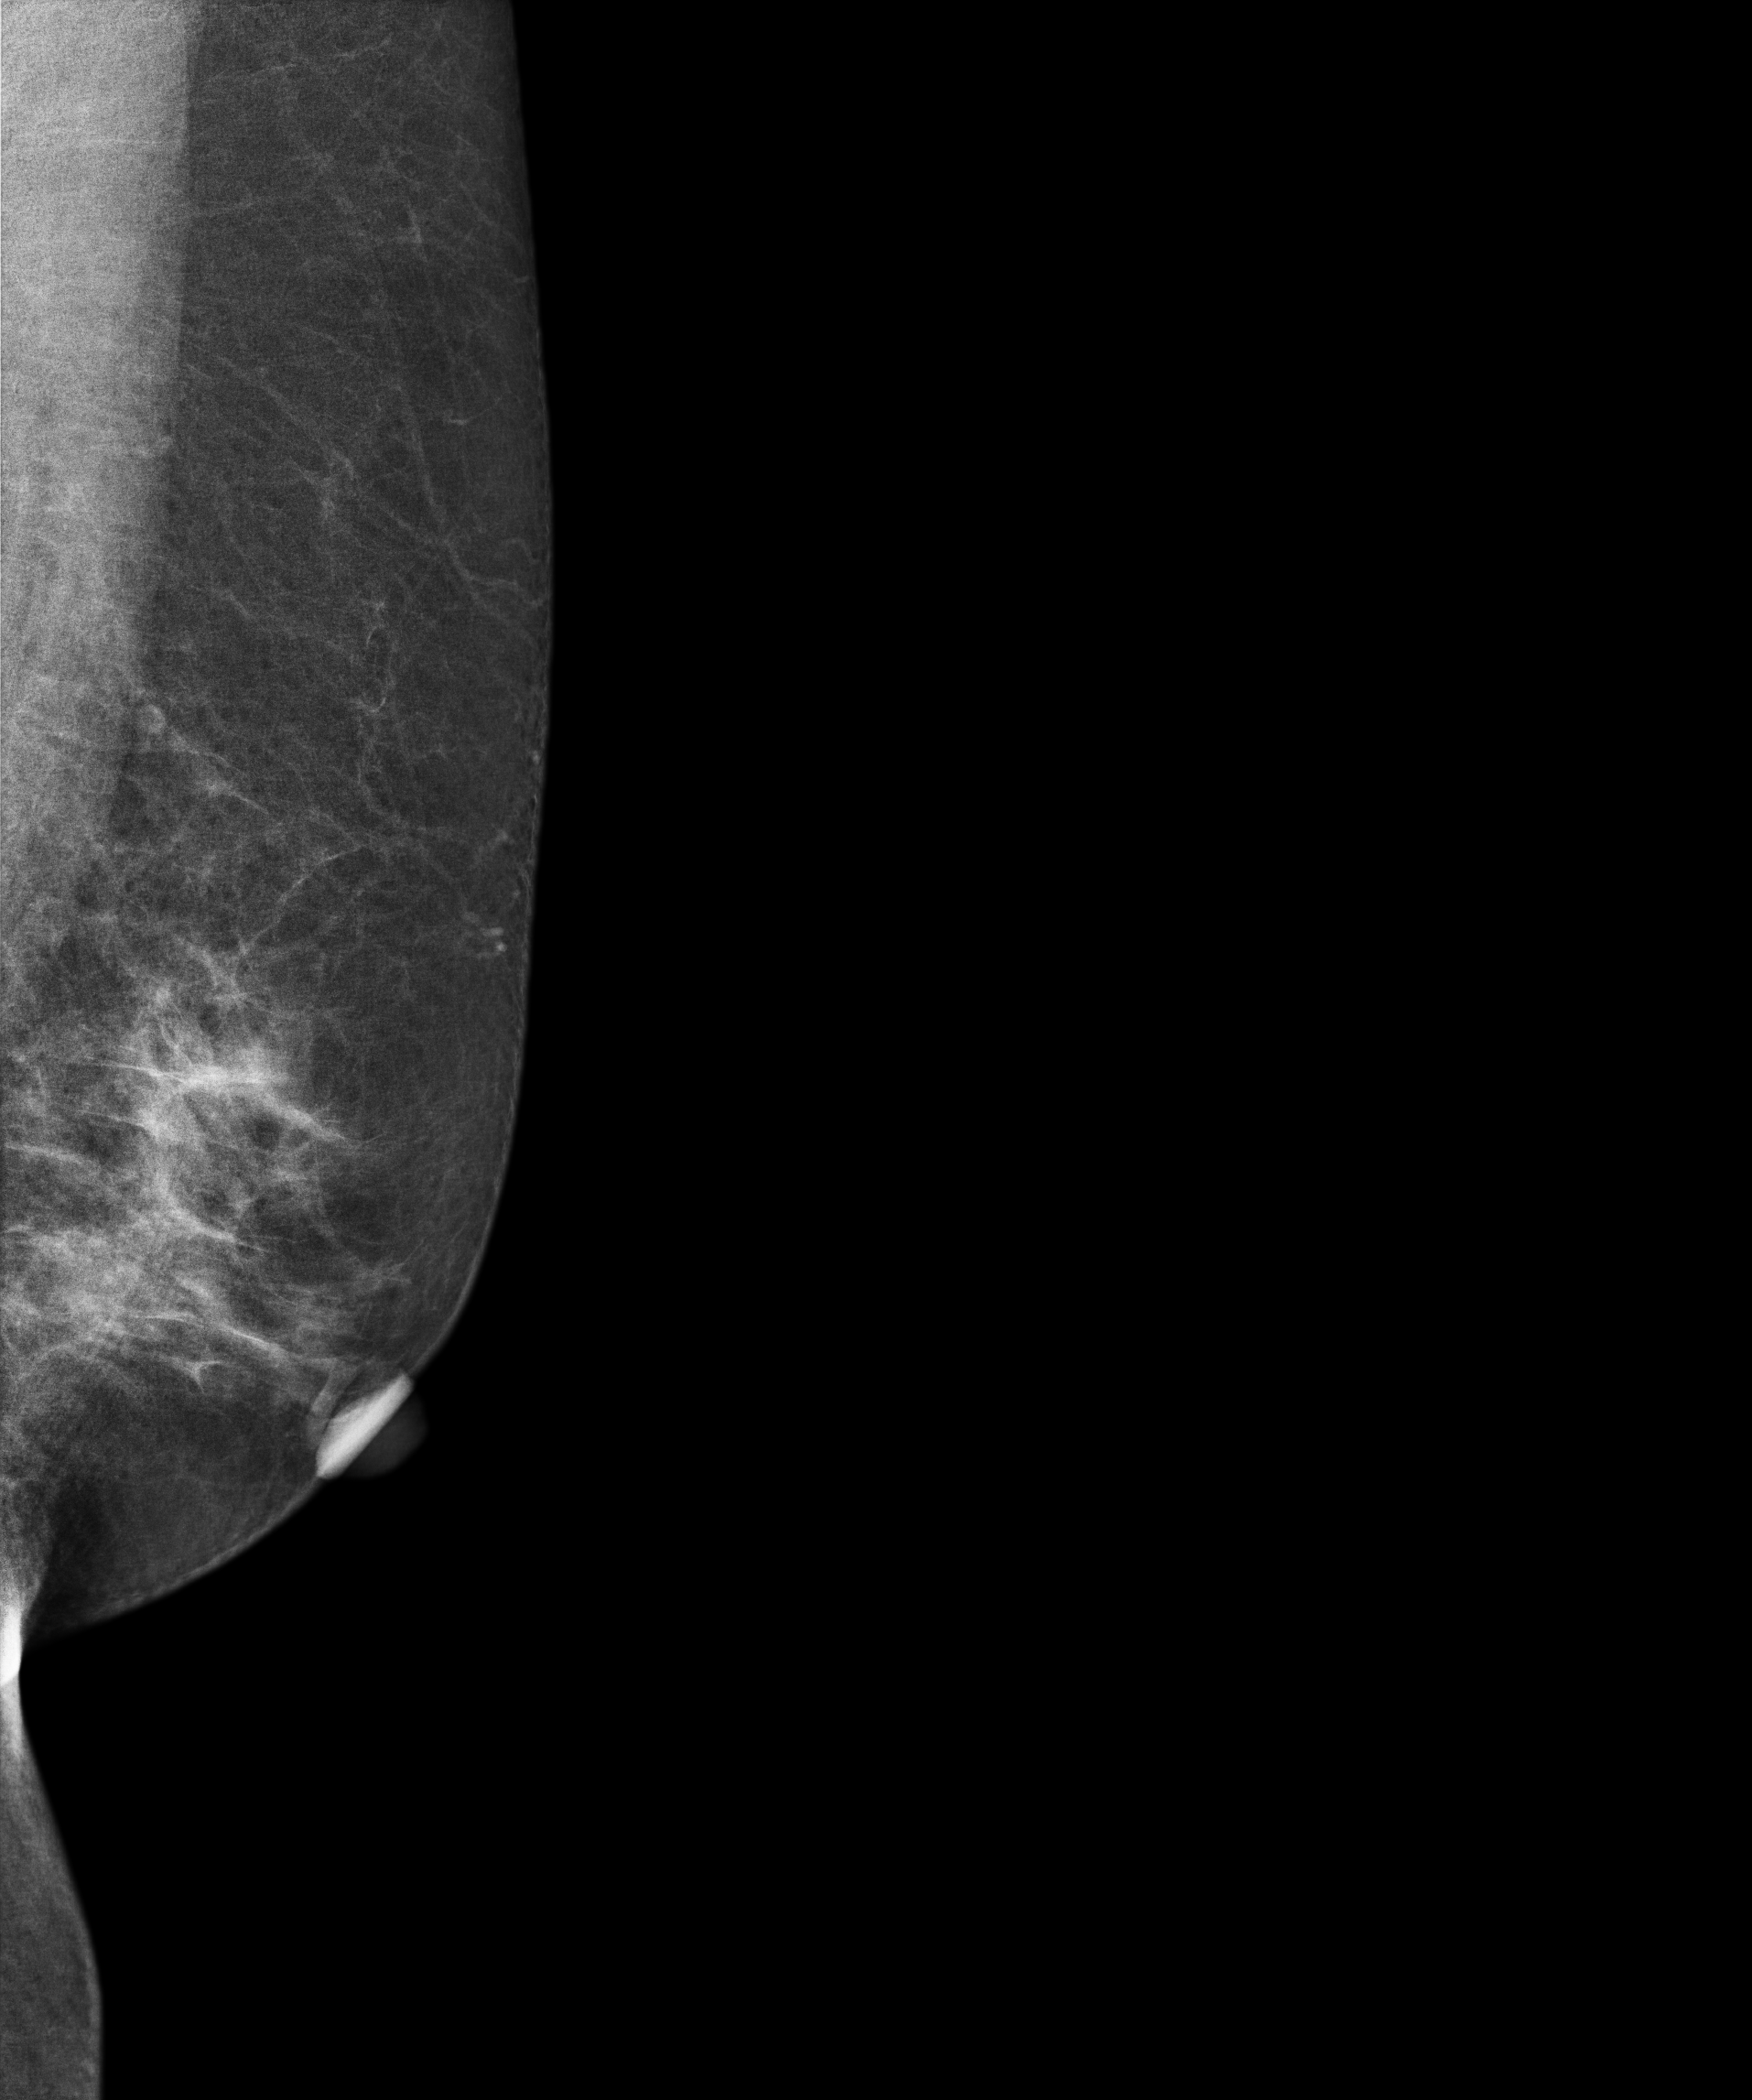
Mammogram, left breast, medio-lateral oblique view. Patient age 59.
Contralateral breast — no documented abnormality on this side.